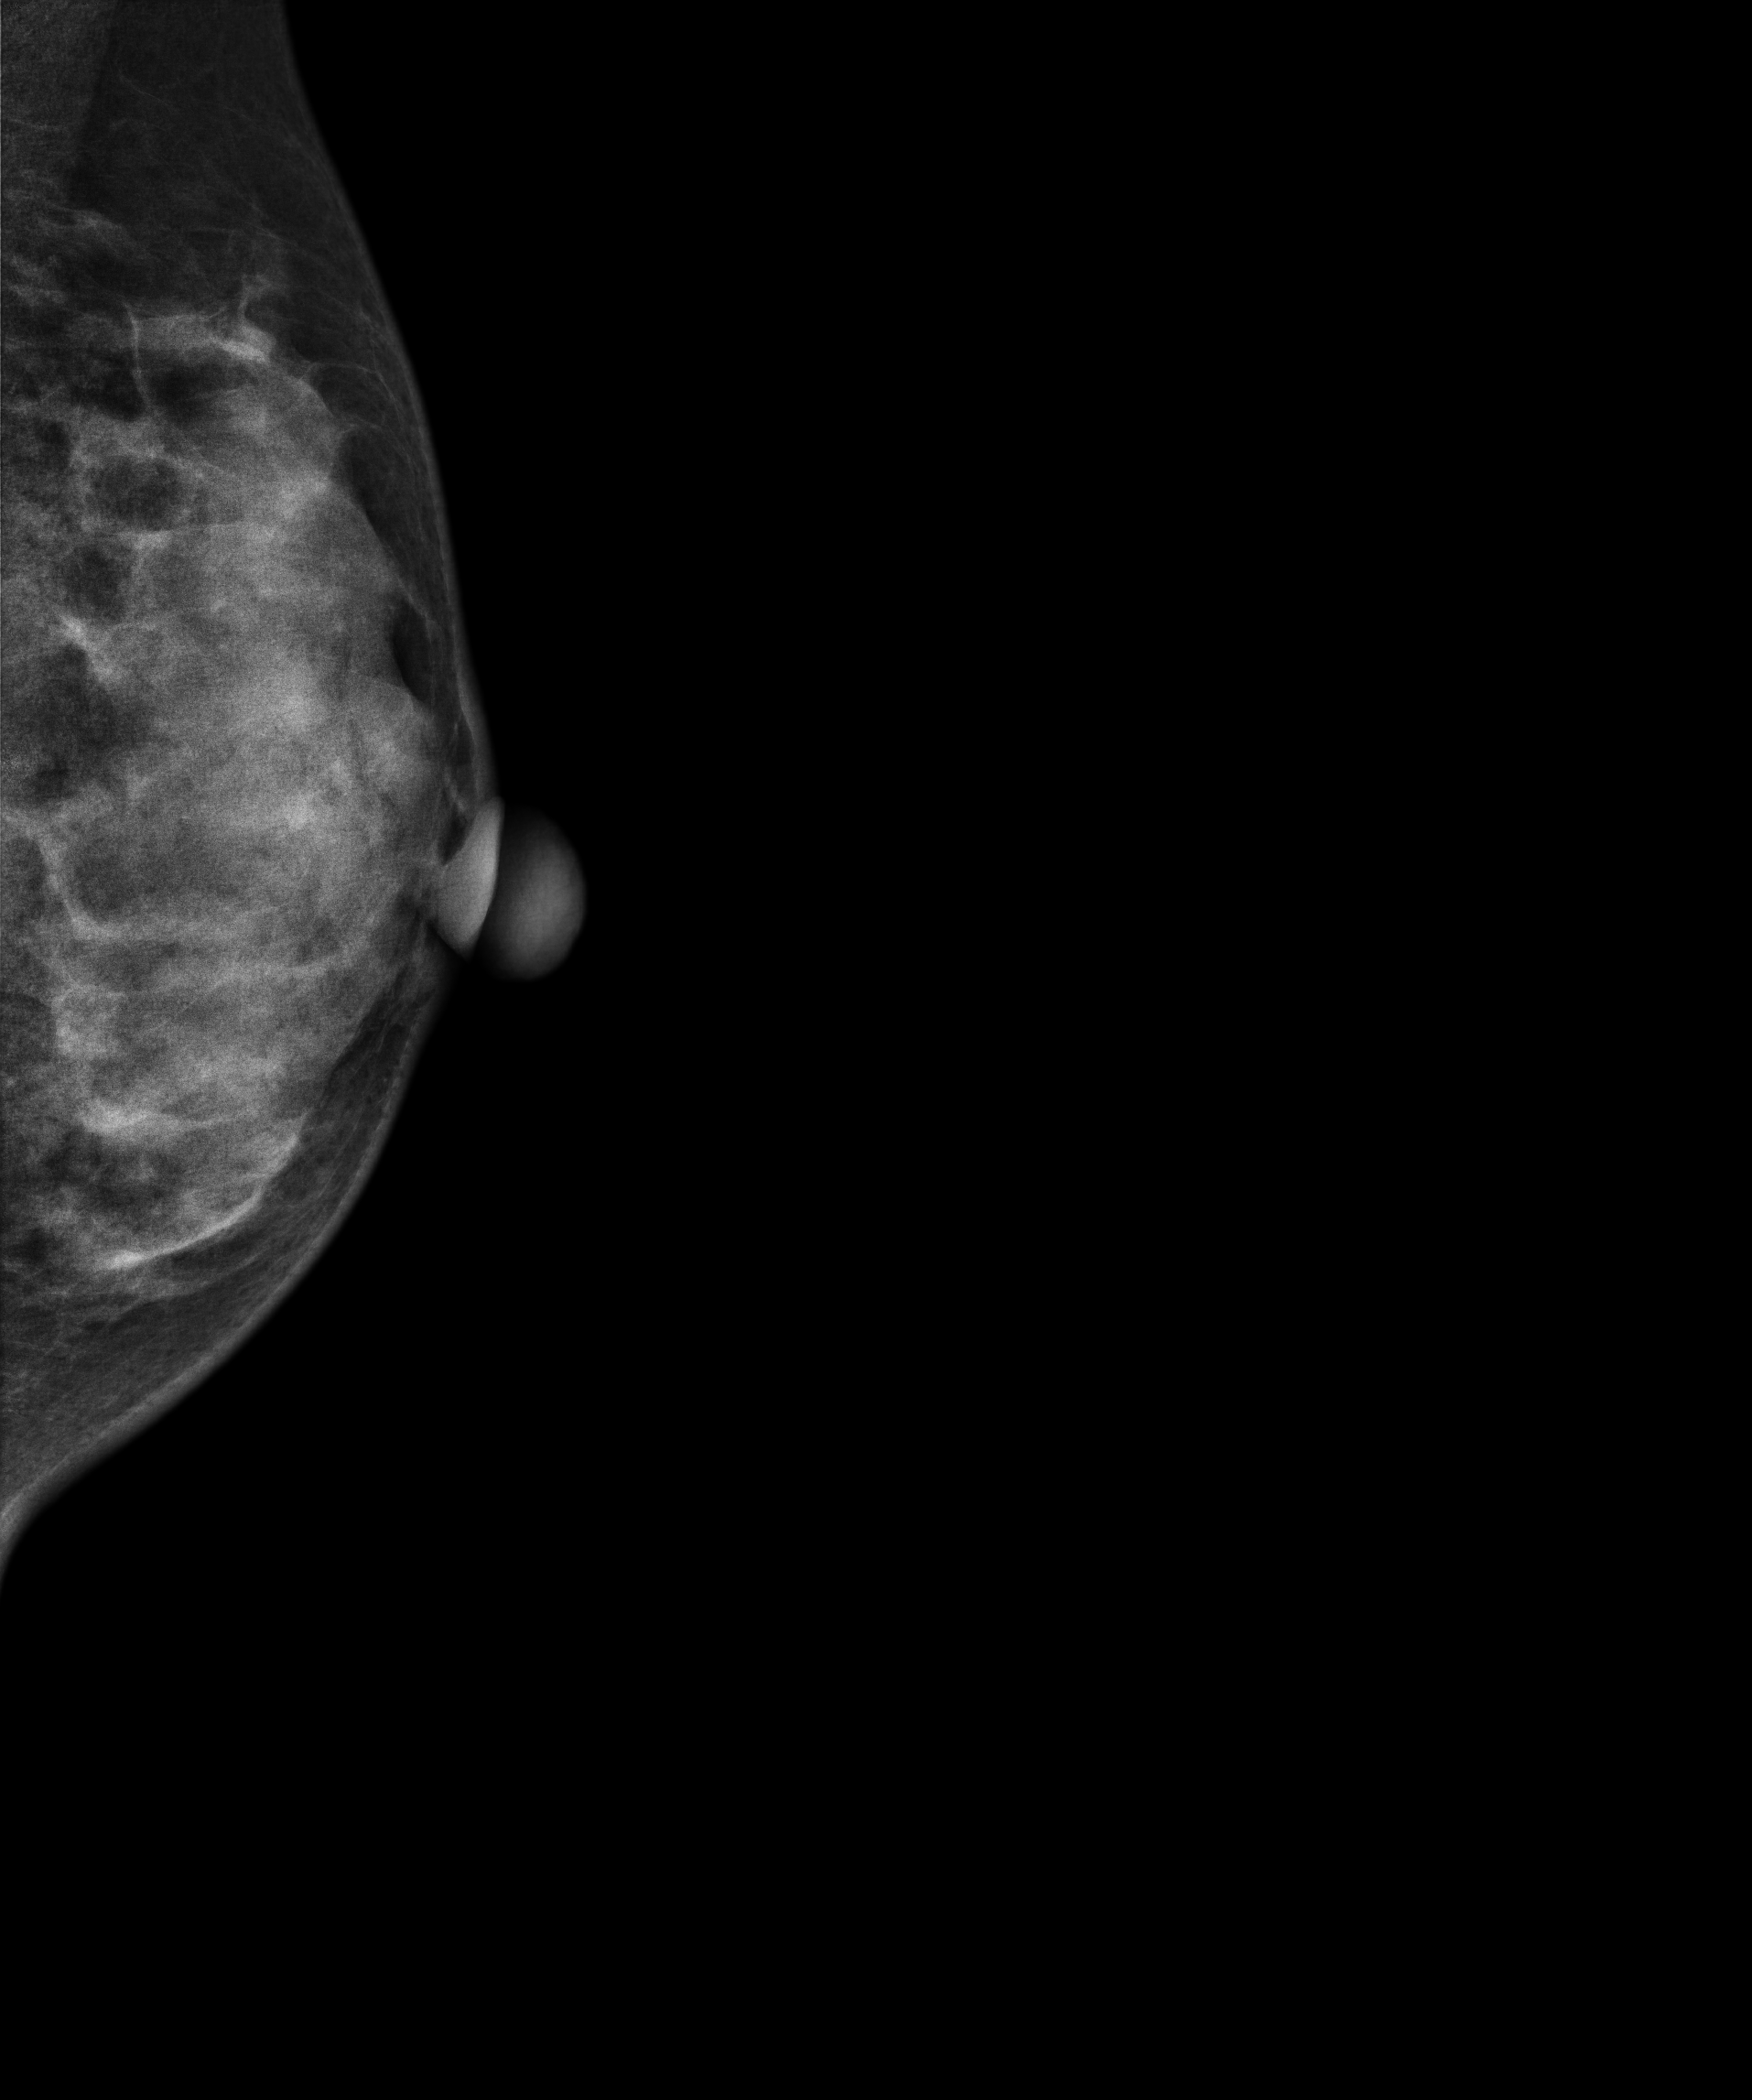
Mammogram, left breast, MLO view. Patient age 38.
Contralateral breast — no documented abnormality on this side.